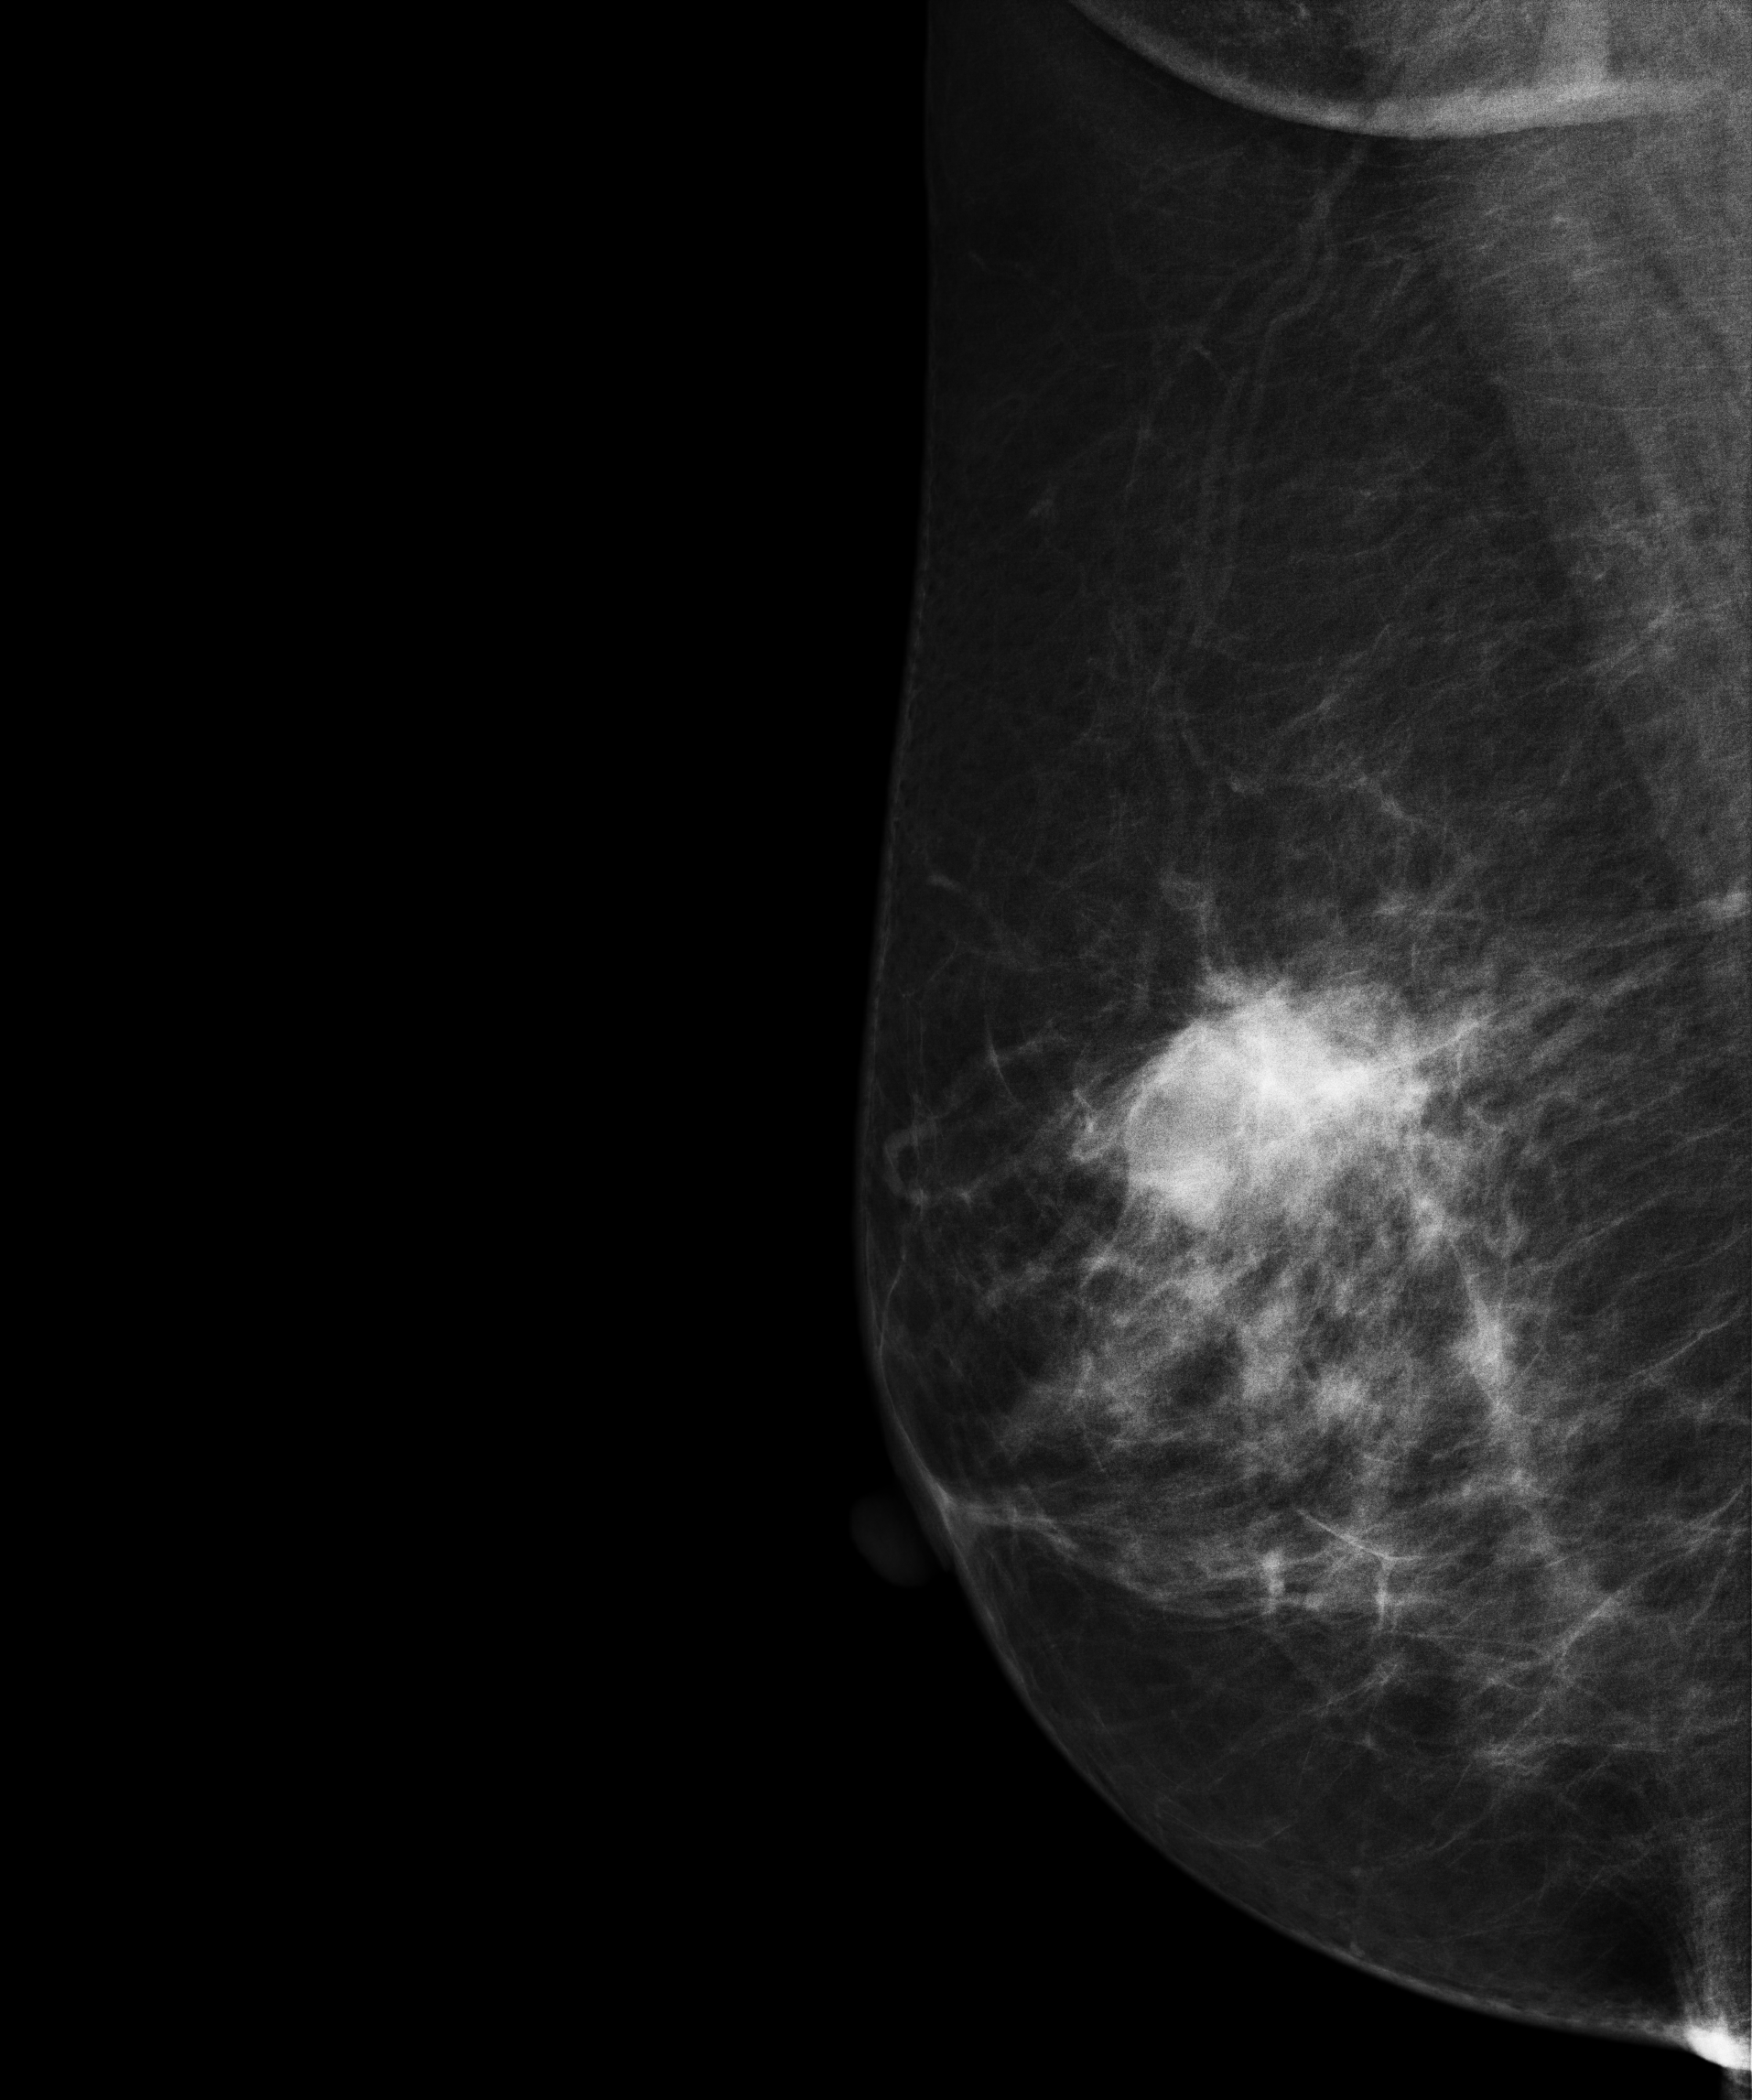
Digital mammography. Right breast, medio-lateral oblique projection. Patient age 65.
This breast has a mass, pathology-confirmed malignant. Molecular subtype: luminal B.